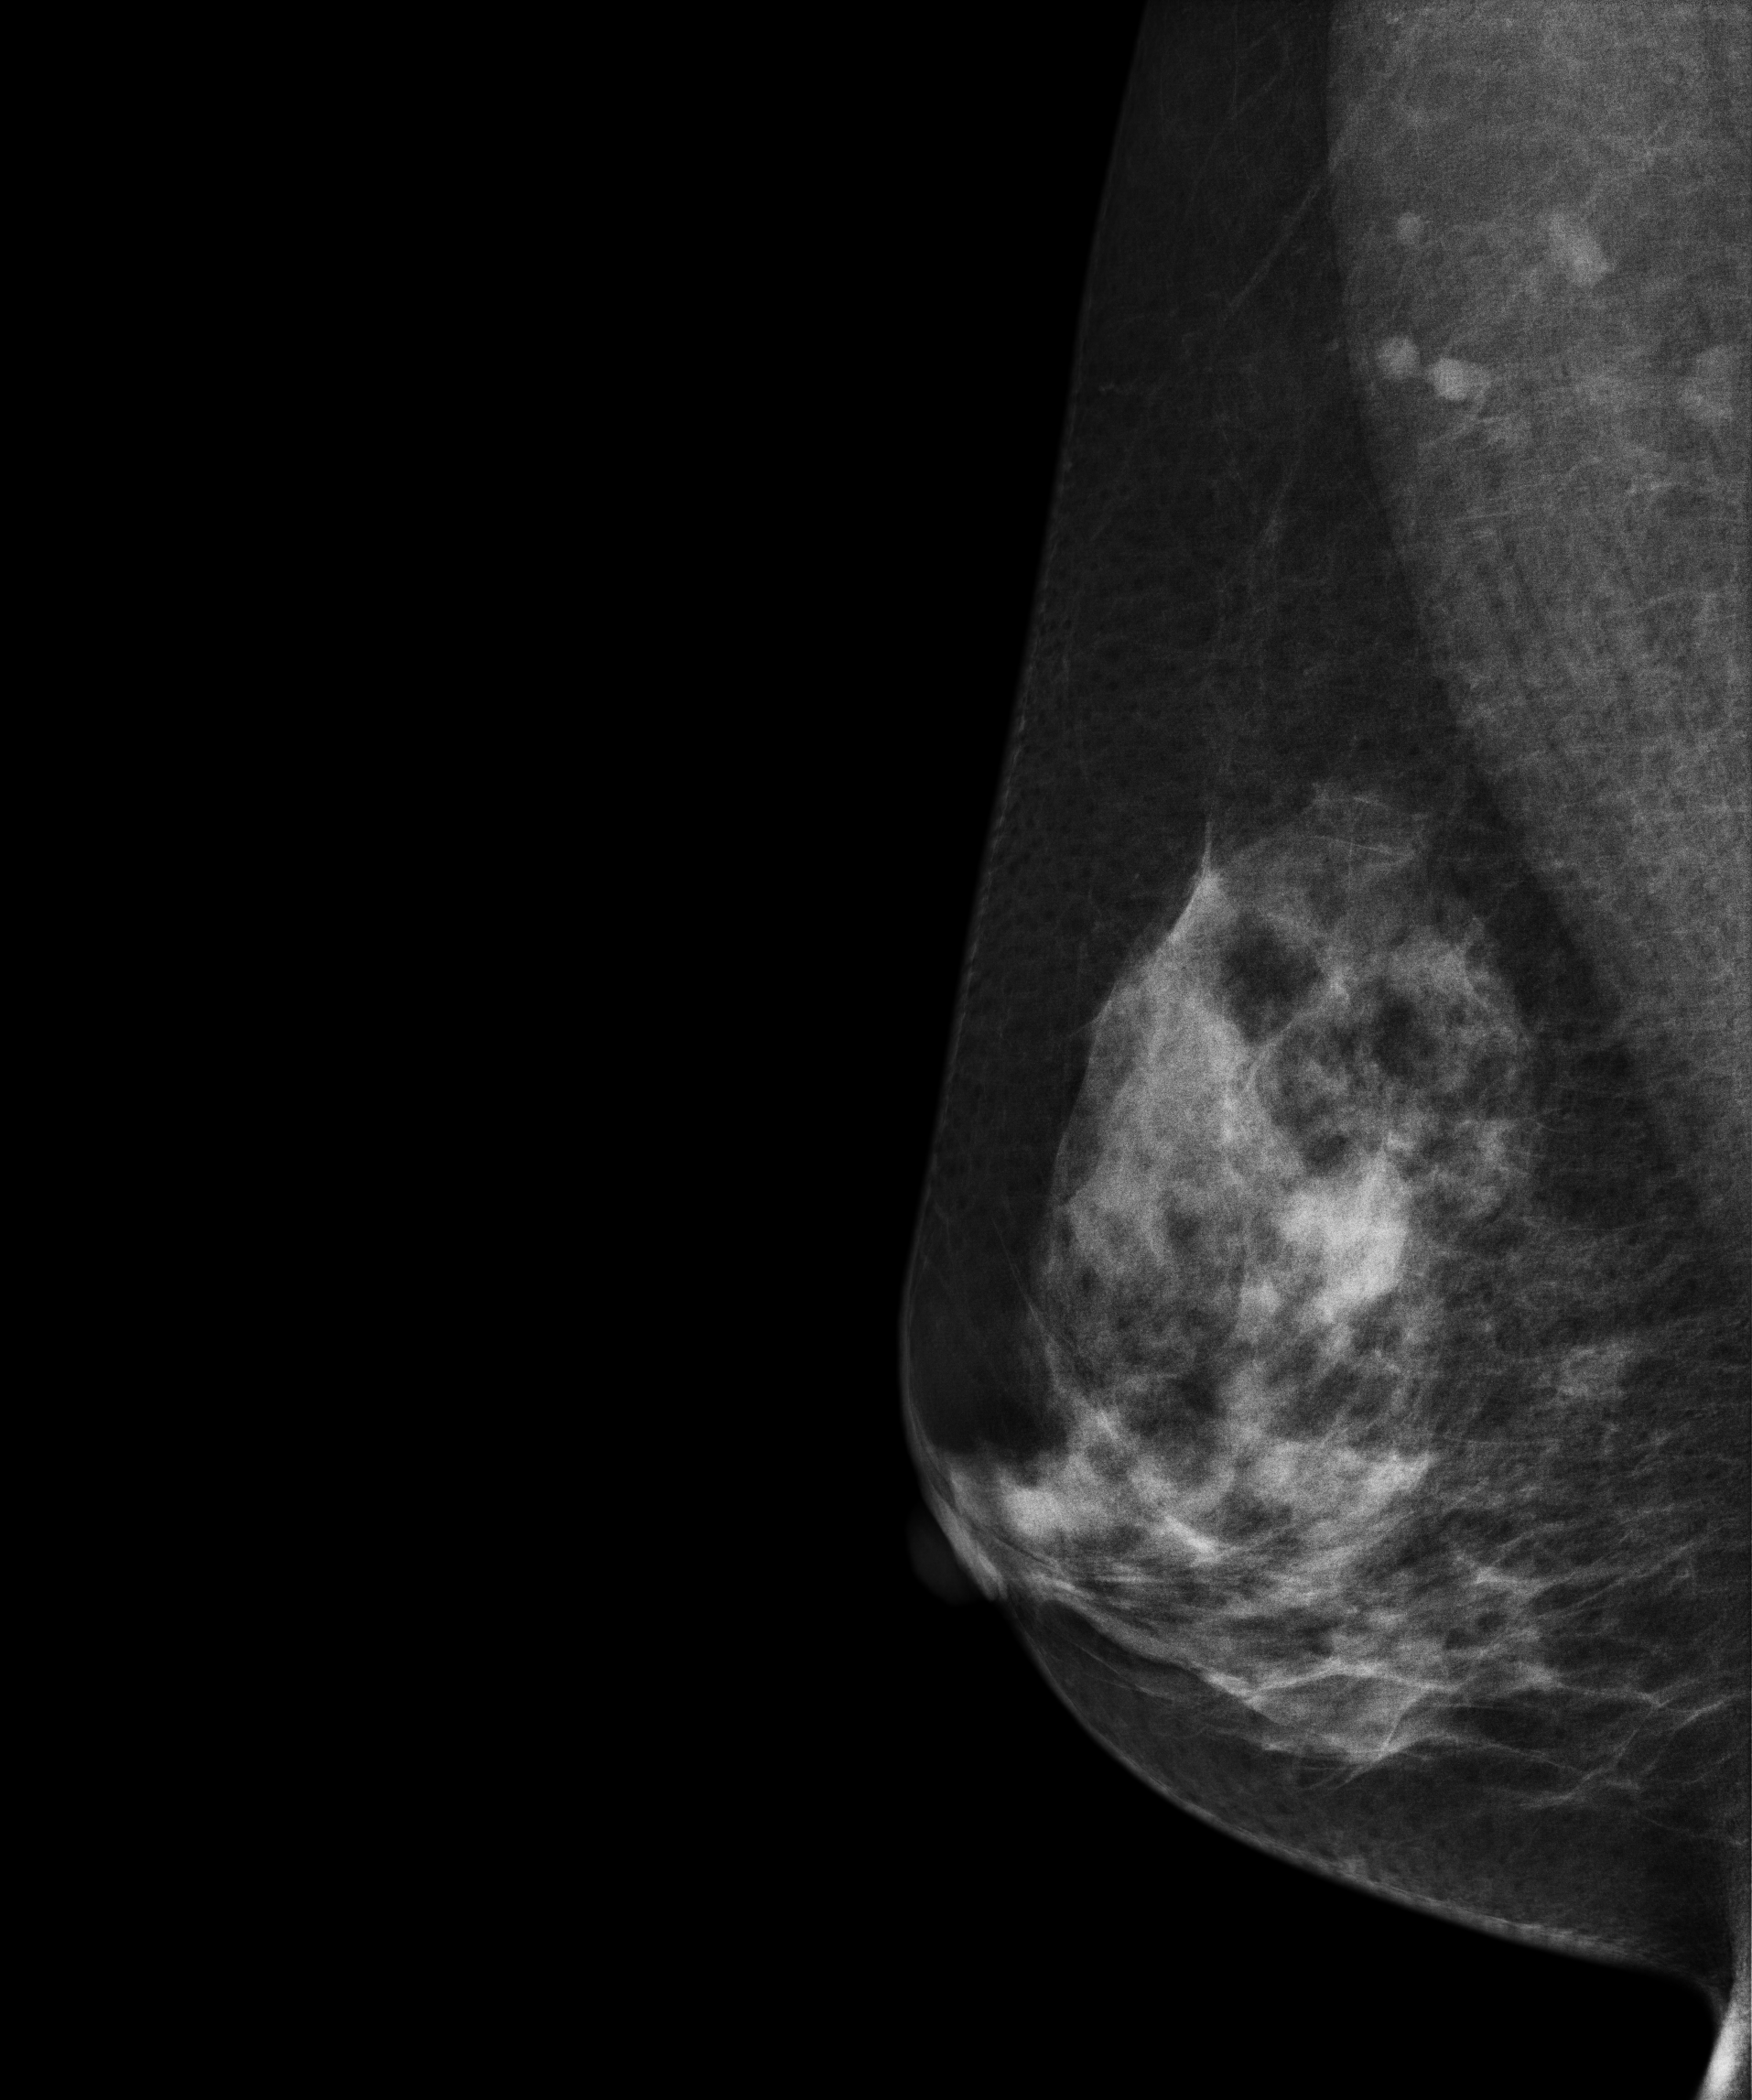
Mammogram — right medio-lateral oblique. 60-year-old patient.
This breast has a mass, biopsy-proven benign.